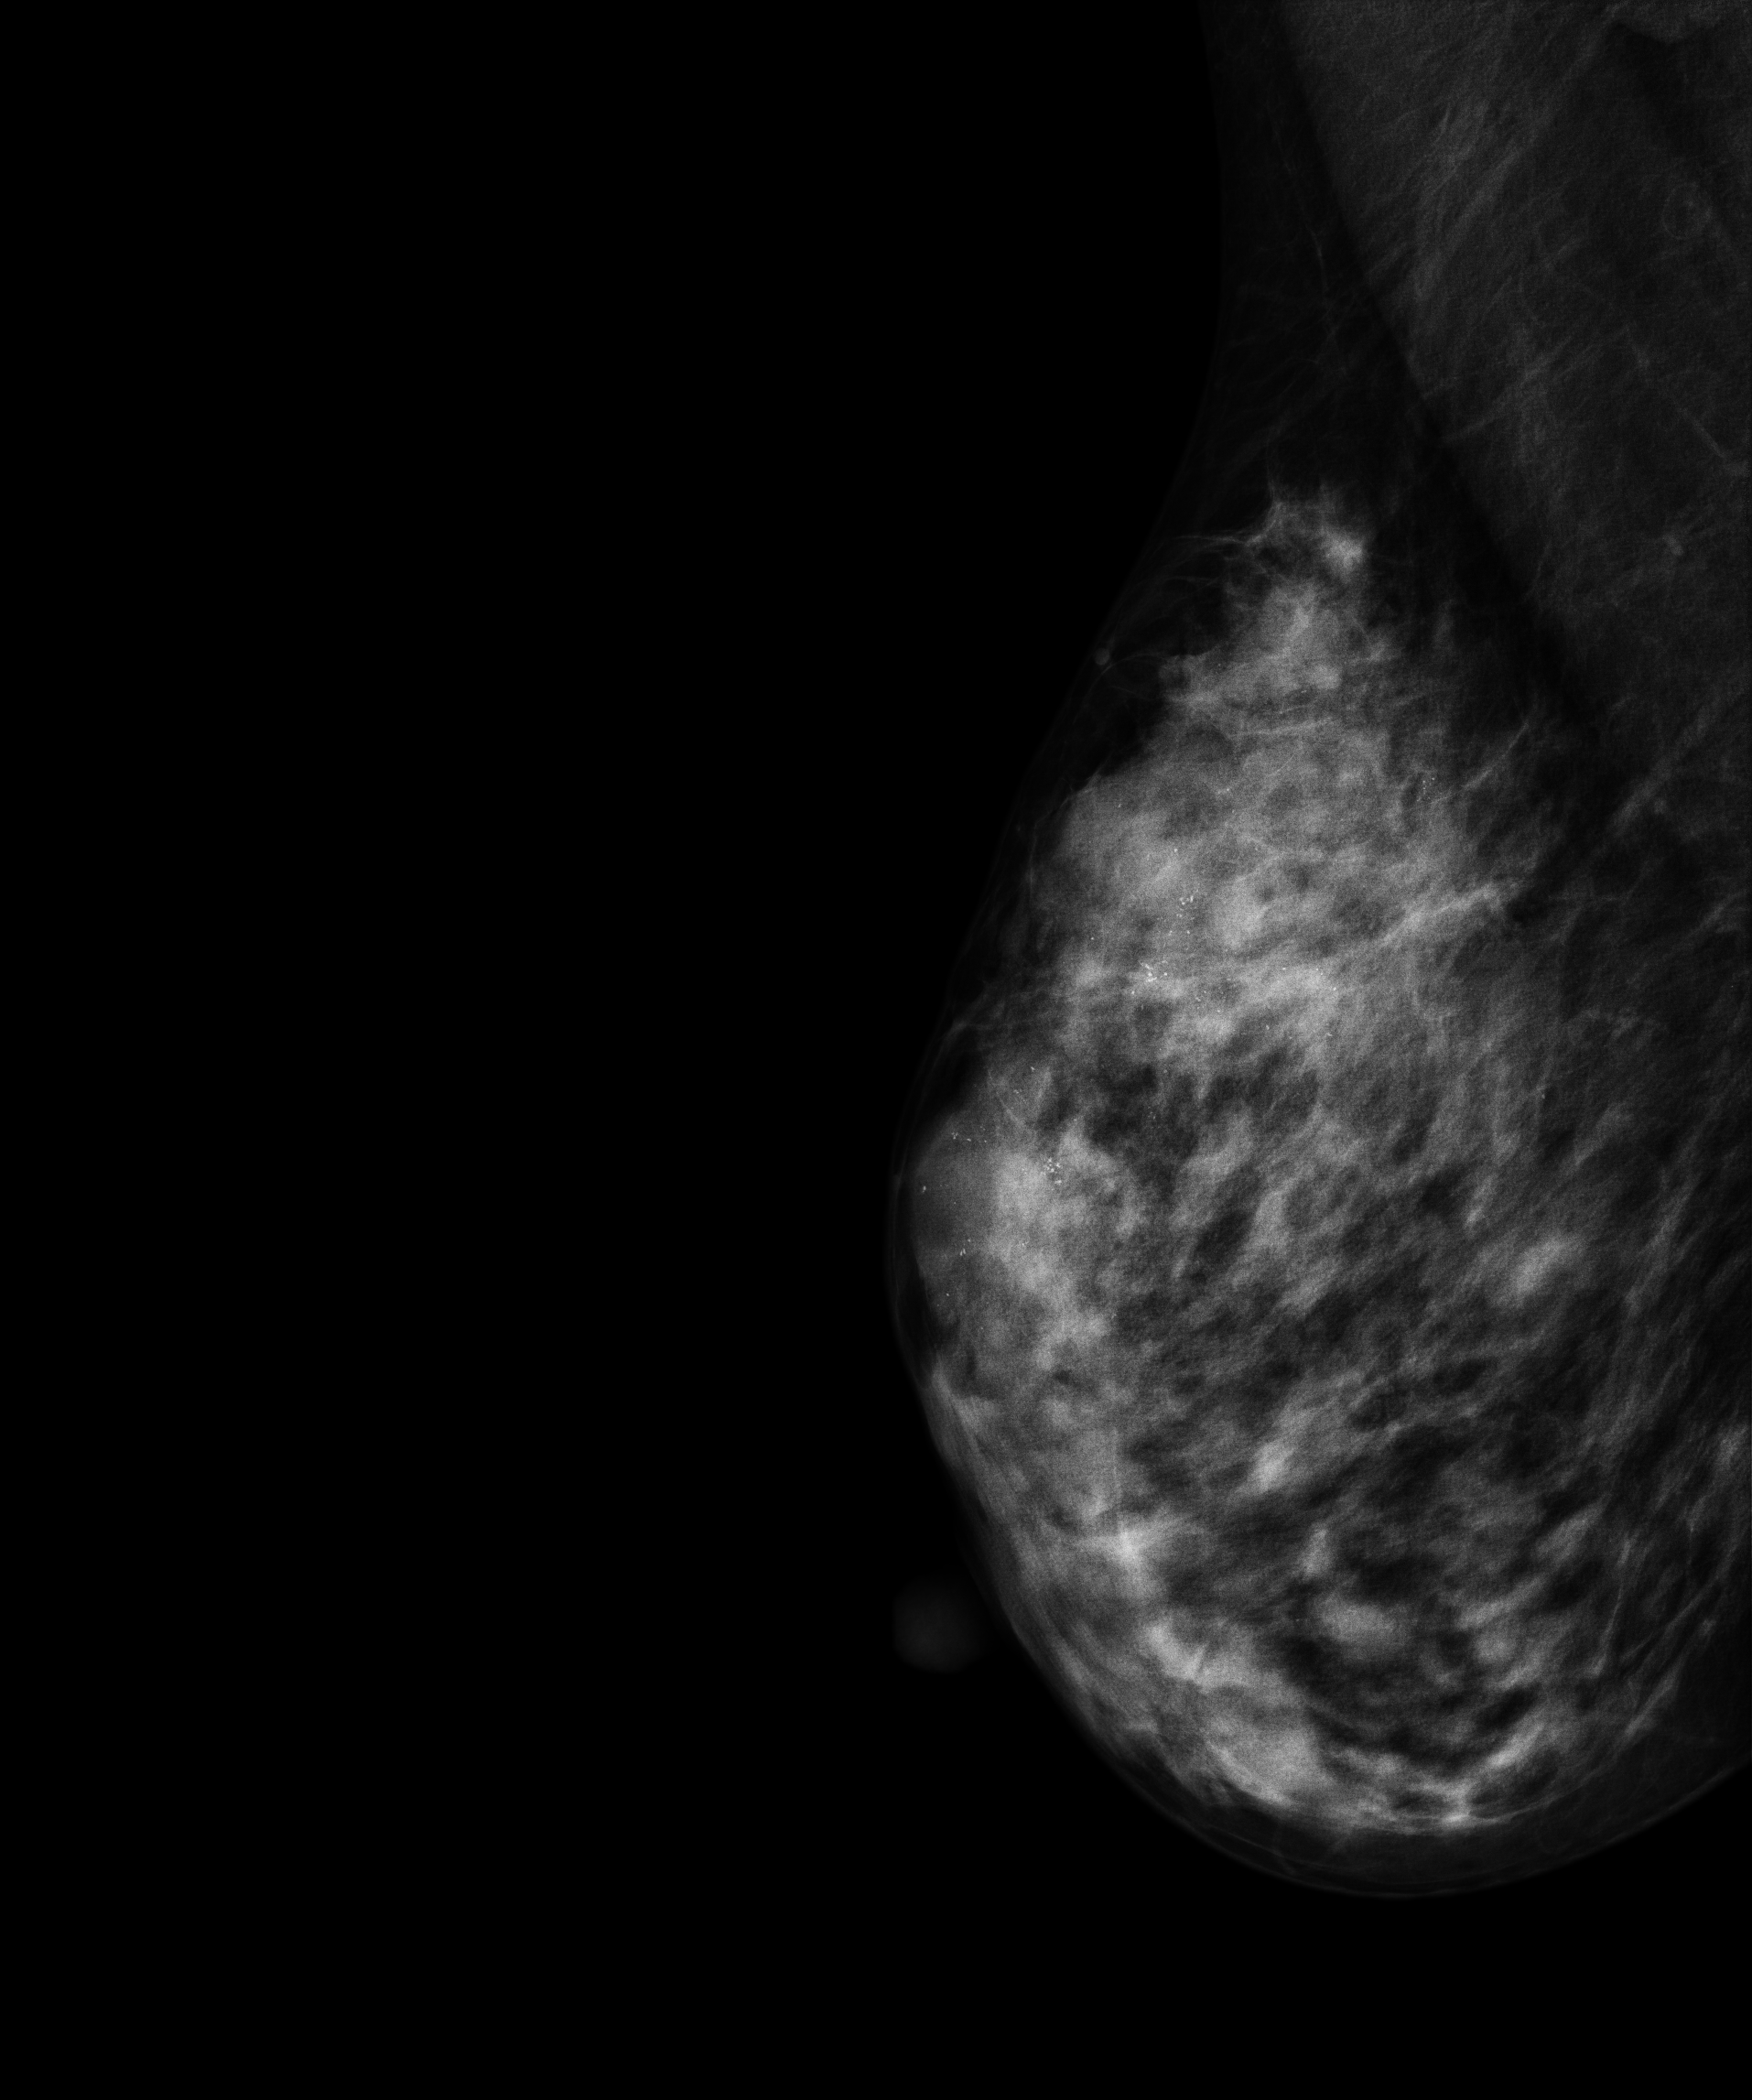
Mammogram, right breast, medio-lateral oblique view. 38-year-old patient.
This breast has calcifications, biopsy-proven malignant. Molecular subtype: HER2-enriched.